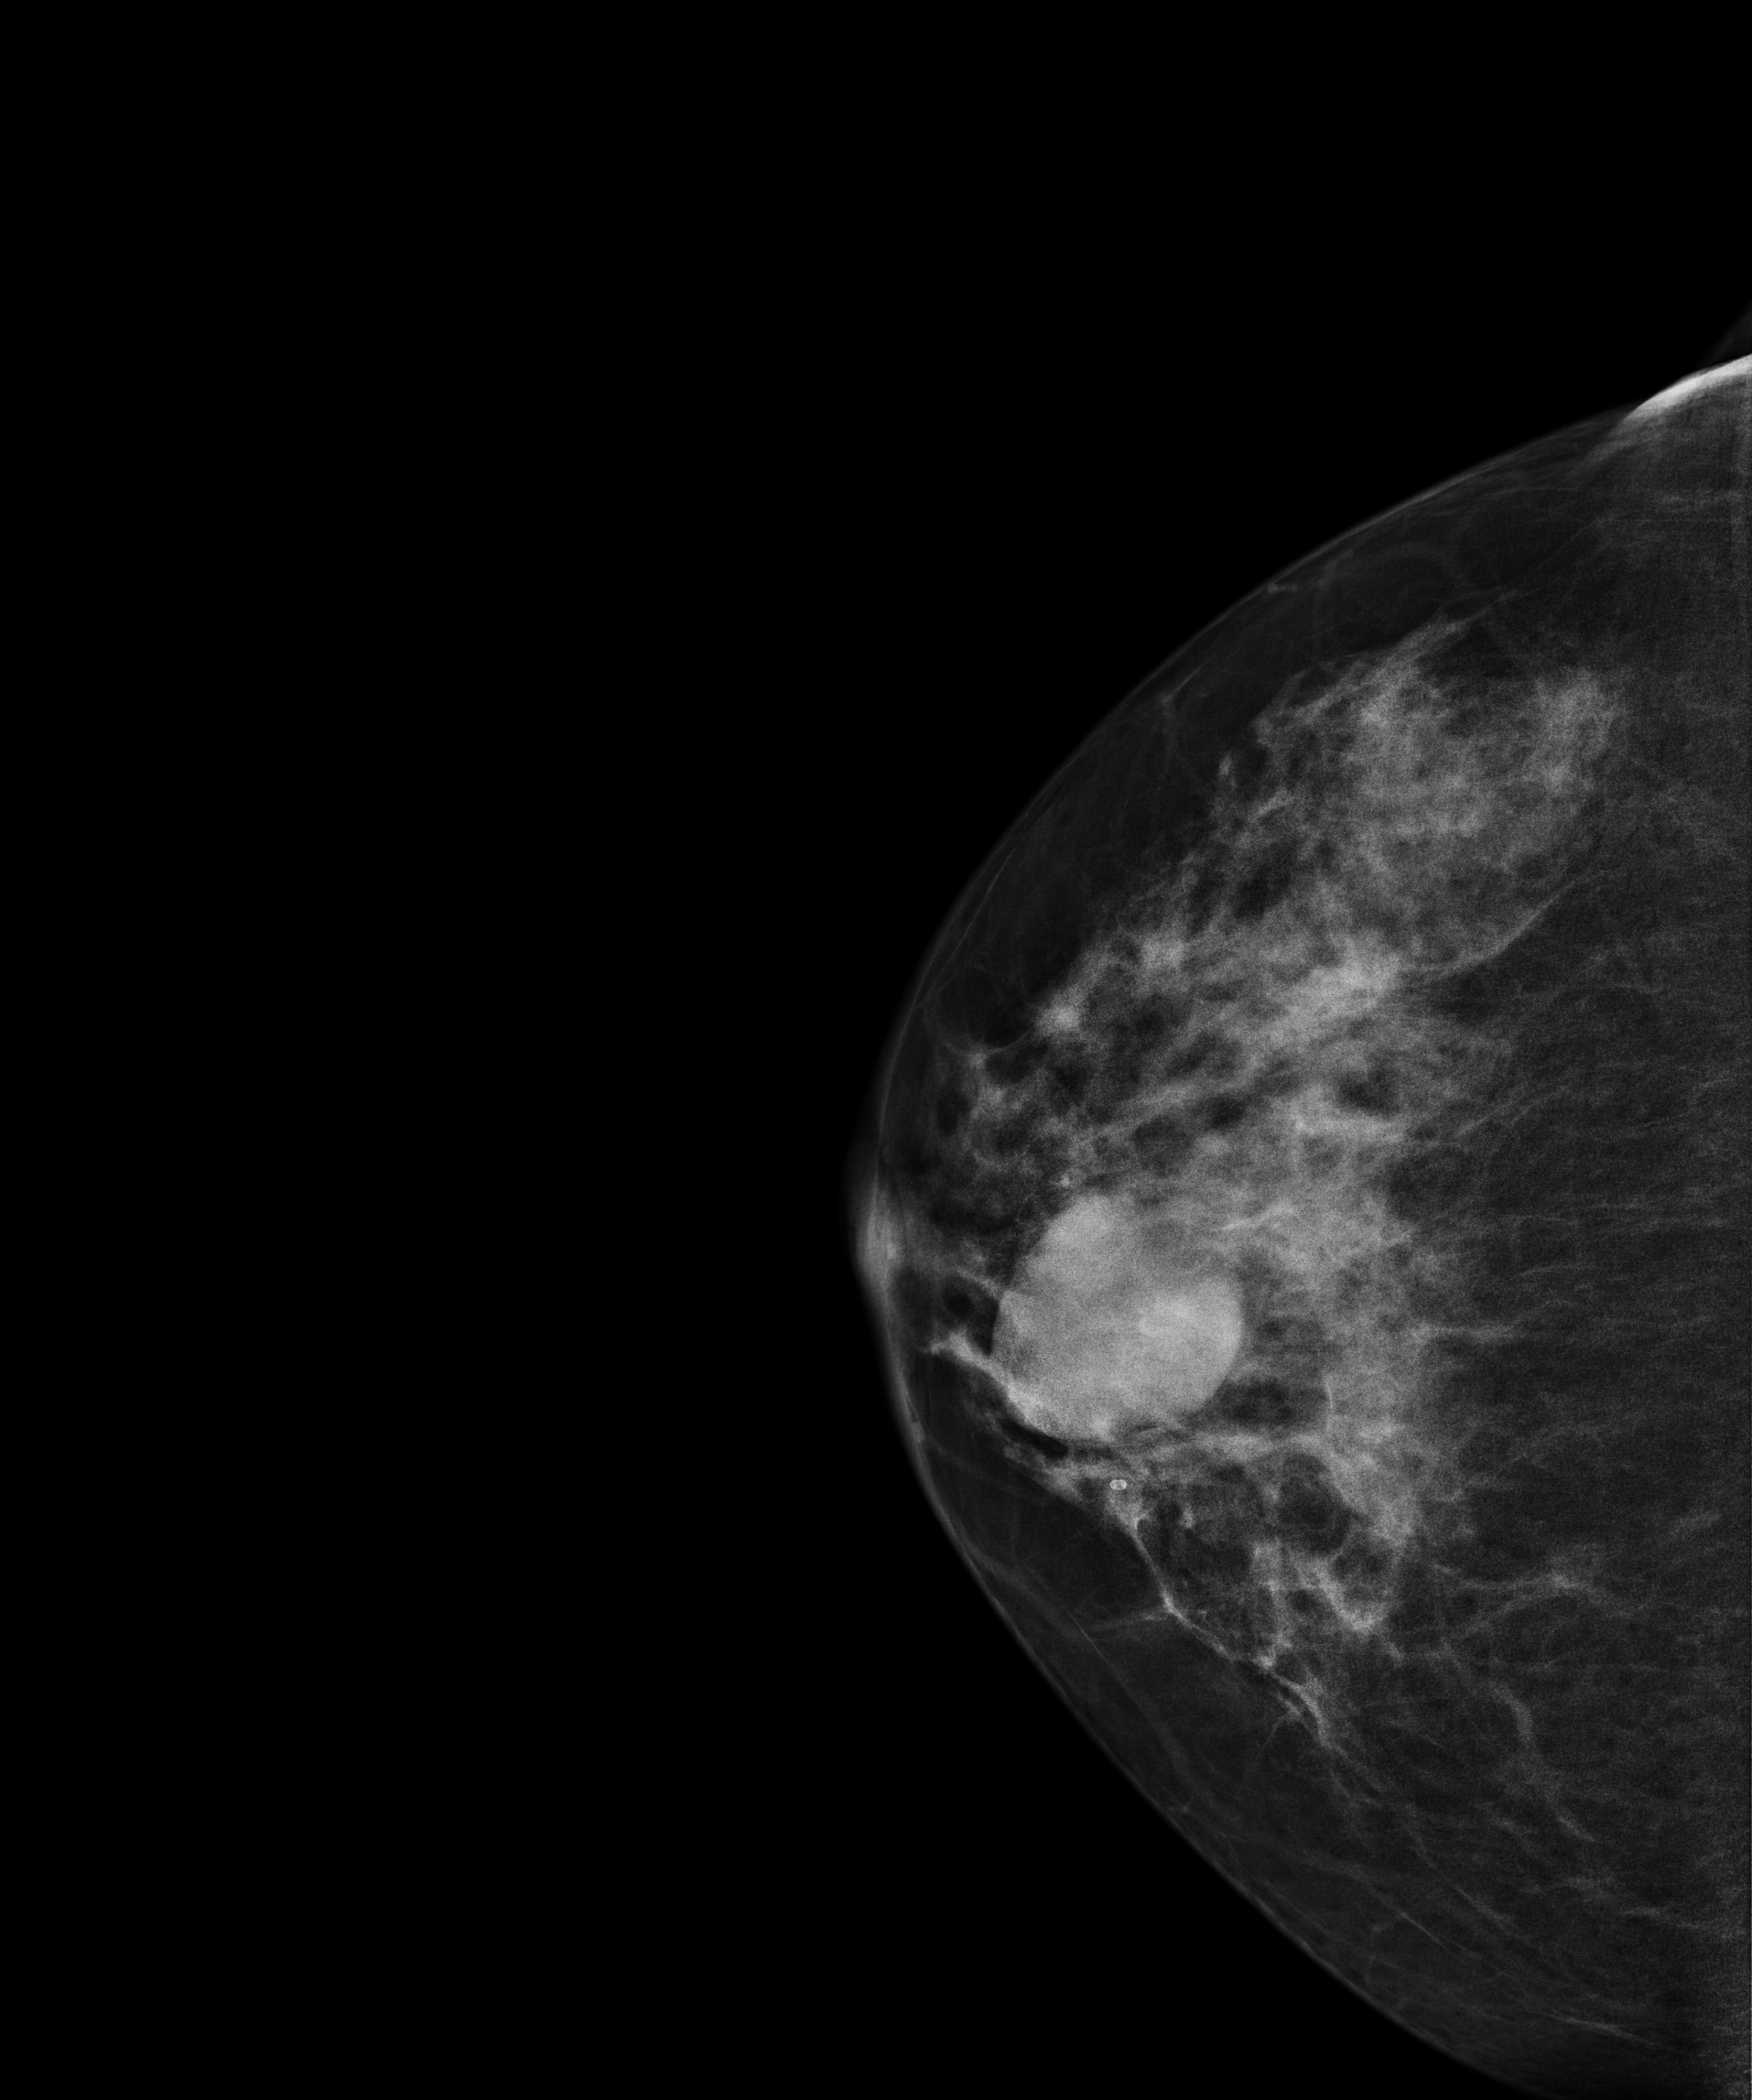
Cranio-caudal mammogram of the right breast. Patient age 51.
This breast has a mass, pathology-confirmed benign.